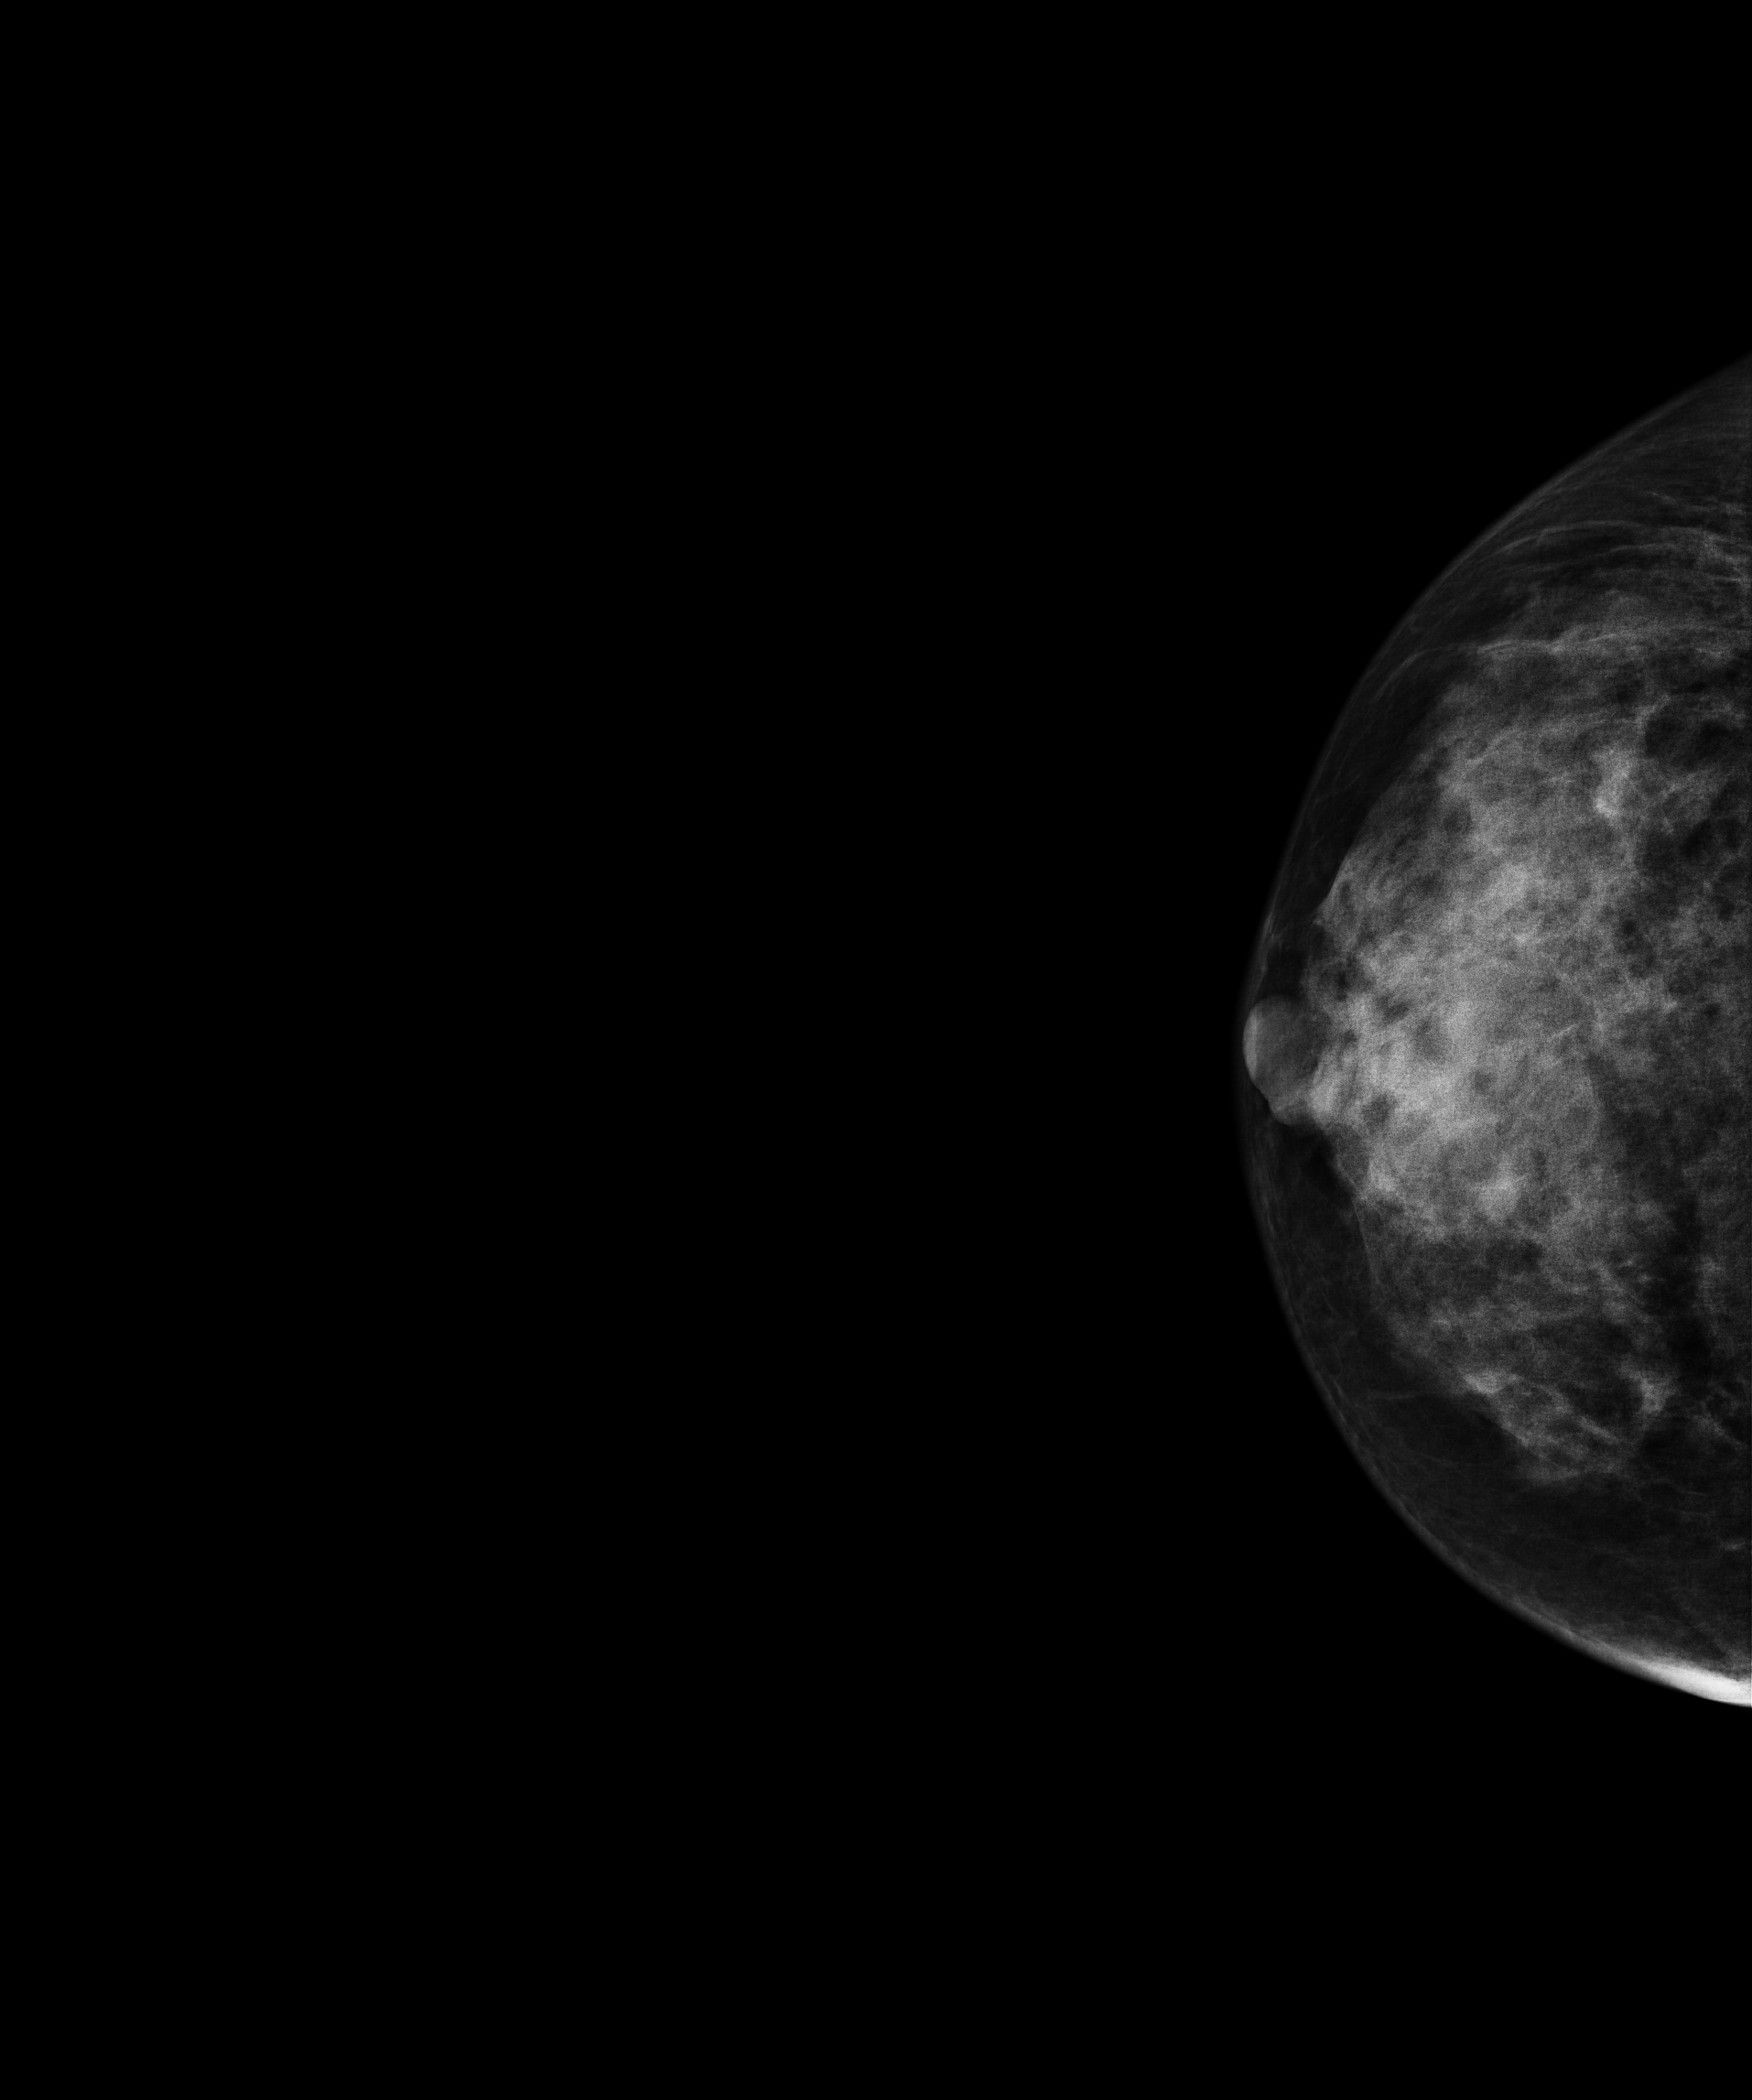
Mammogram — right CC. Patient age 31.
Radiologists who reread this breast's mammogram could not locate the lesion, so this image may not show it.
This breast has a mass, biopsy-confirmed benign.